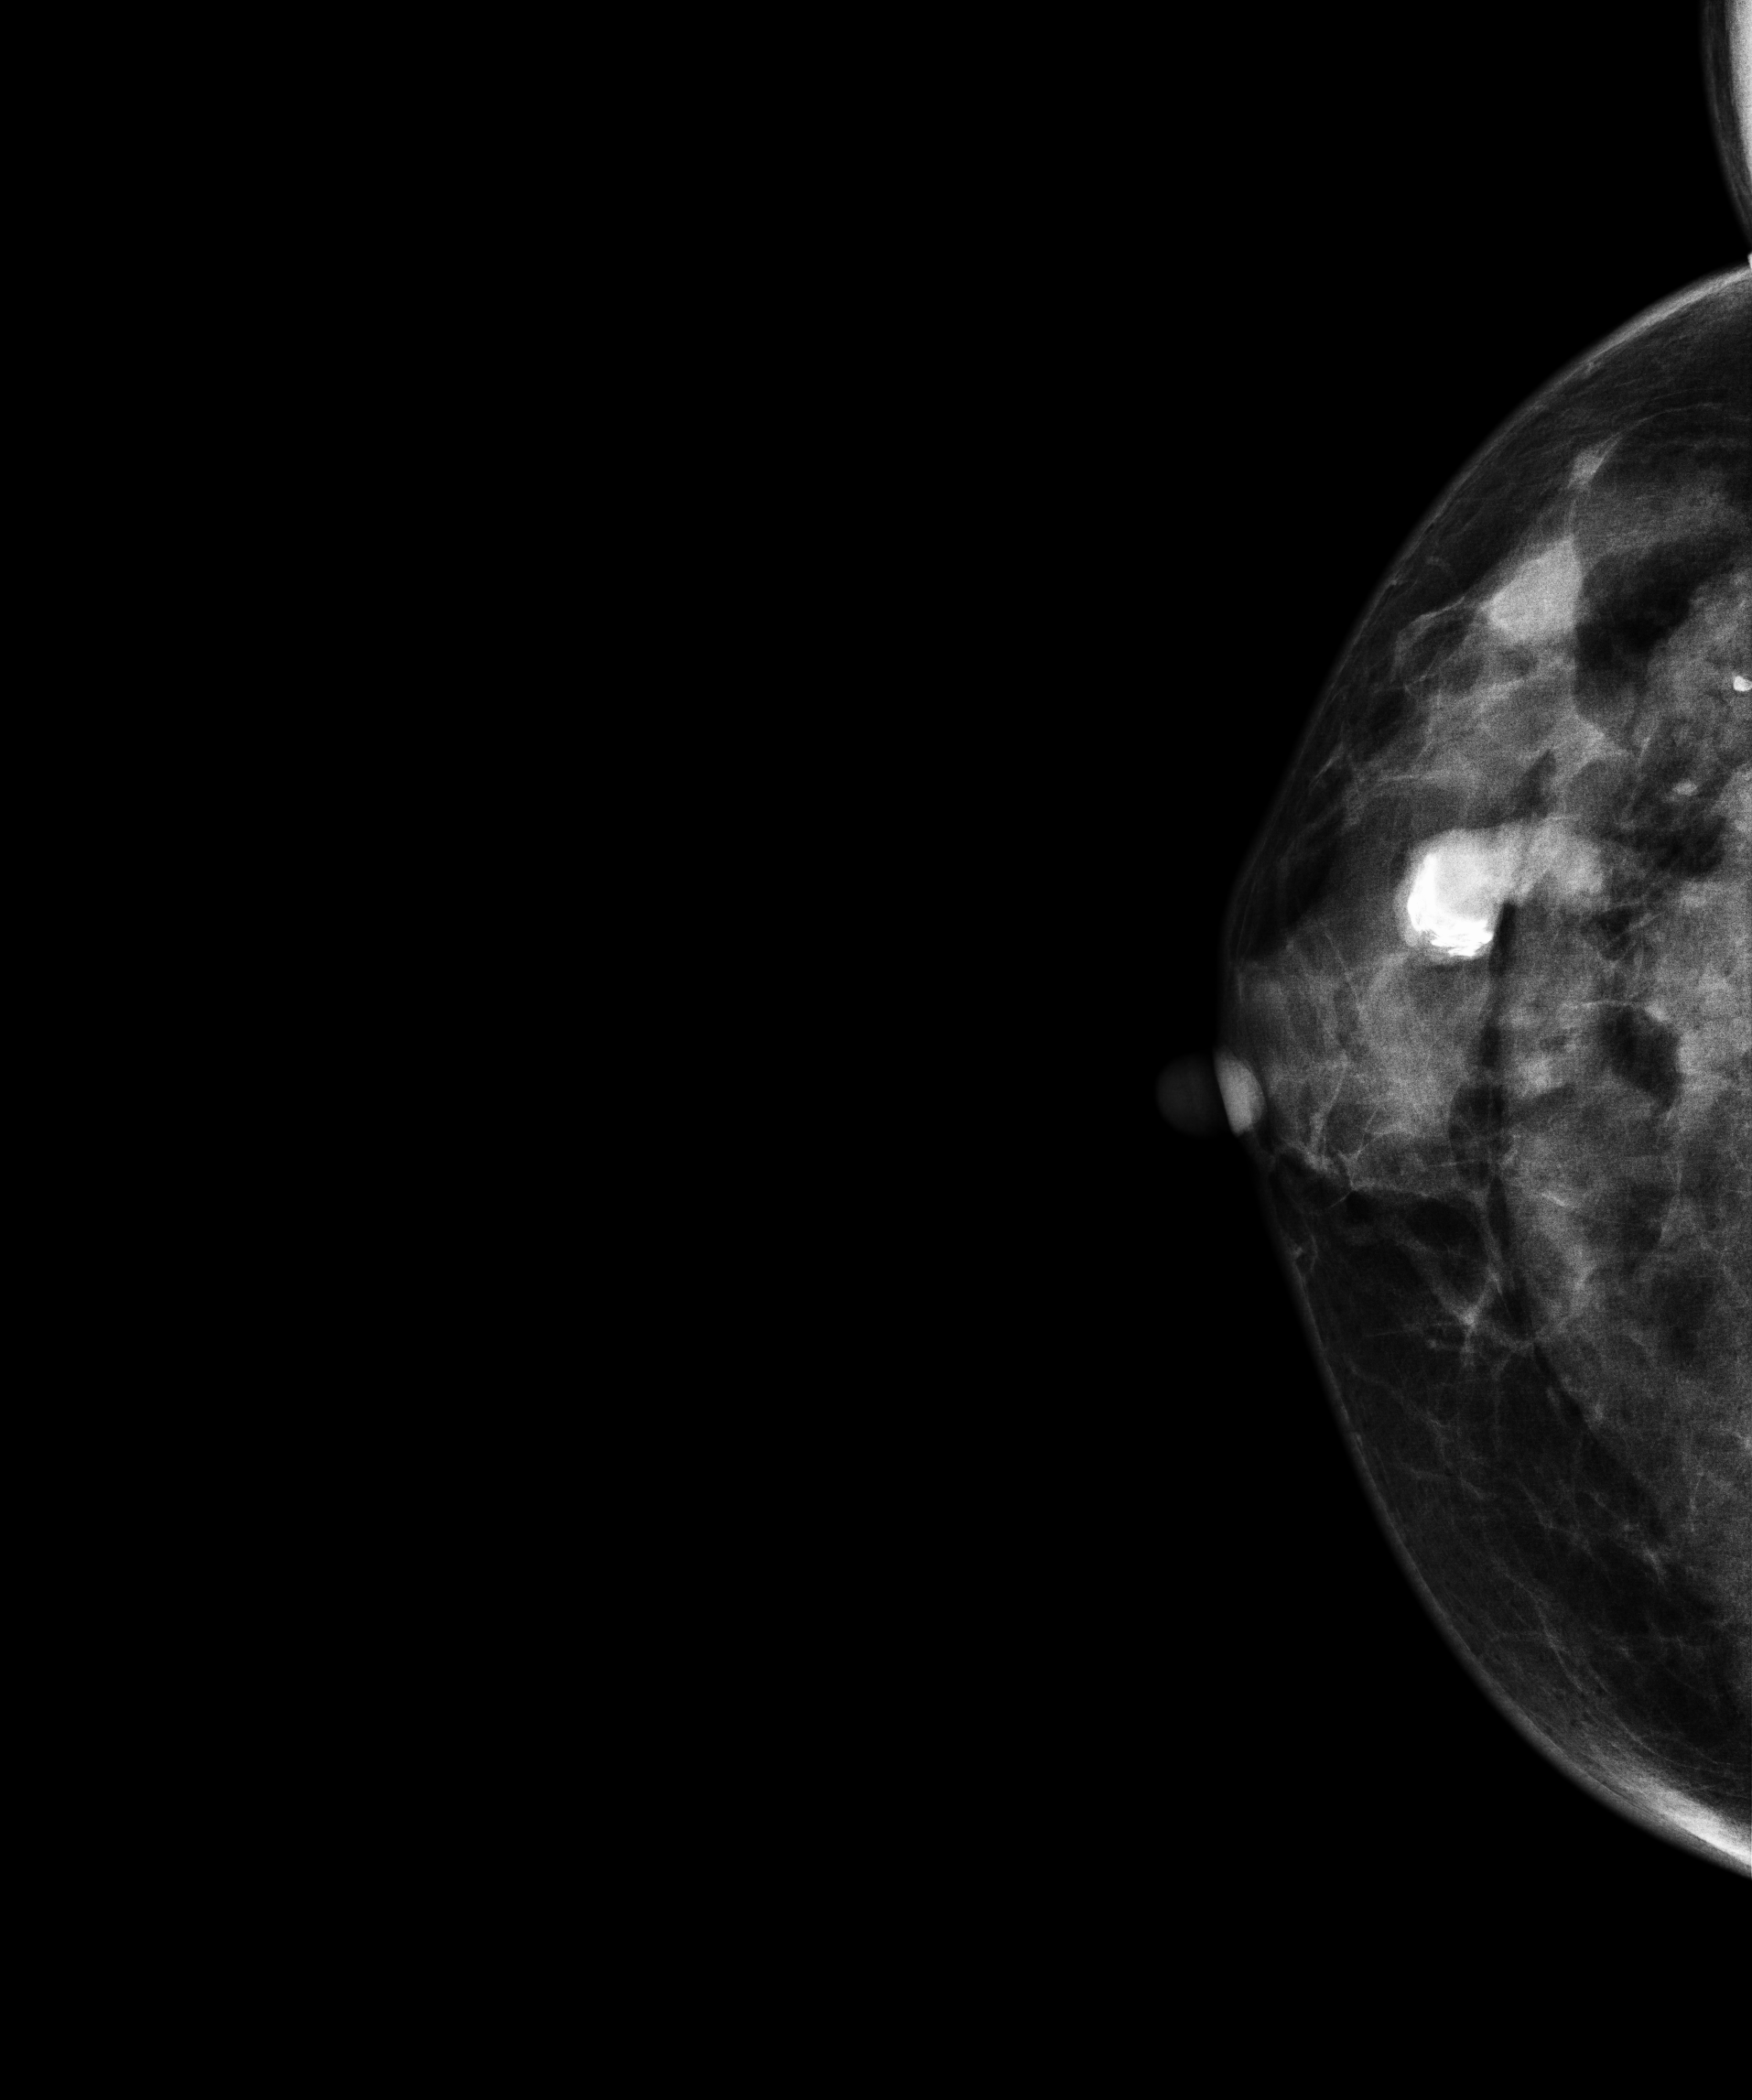
Digital mammography. Right breast, CC projection. 47-year-old patient.
Contralateral breast — no documented abnormality on this side.